Left-breast mammogram, cranio-caudal. 45-year-old patient.
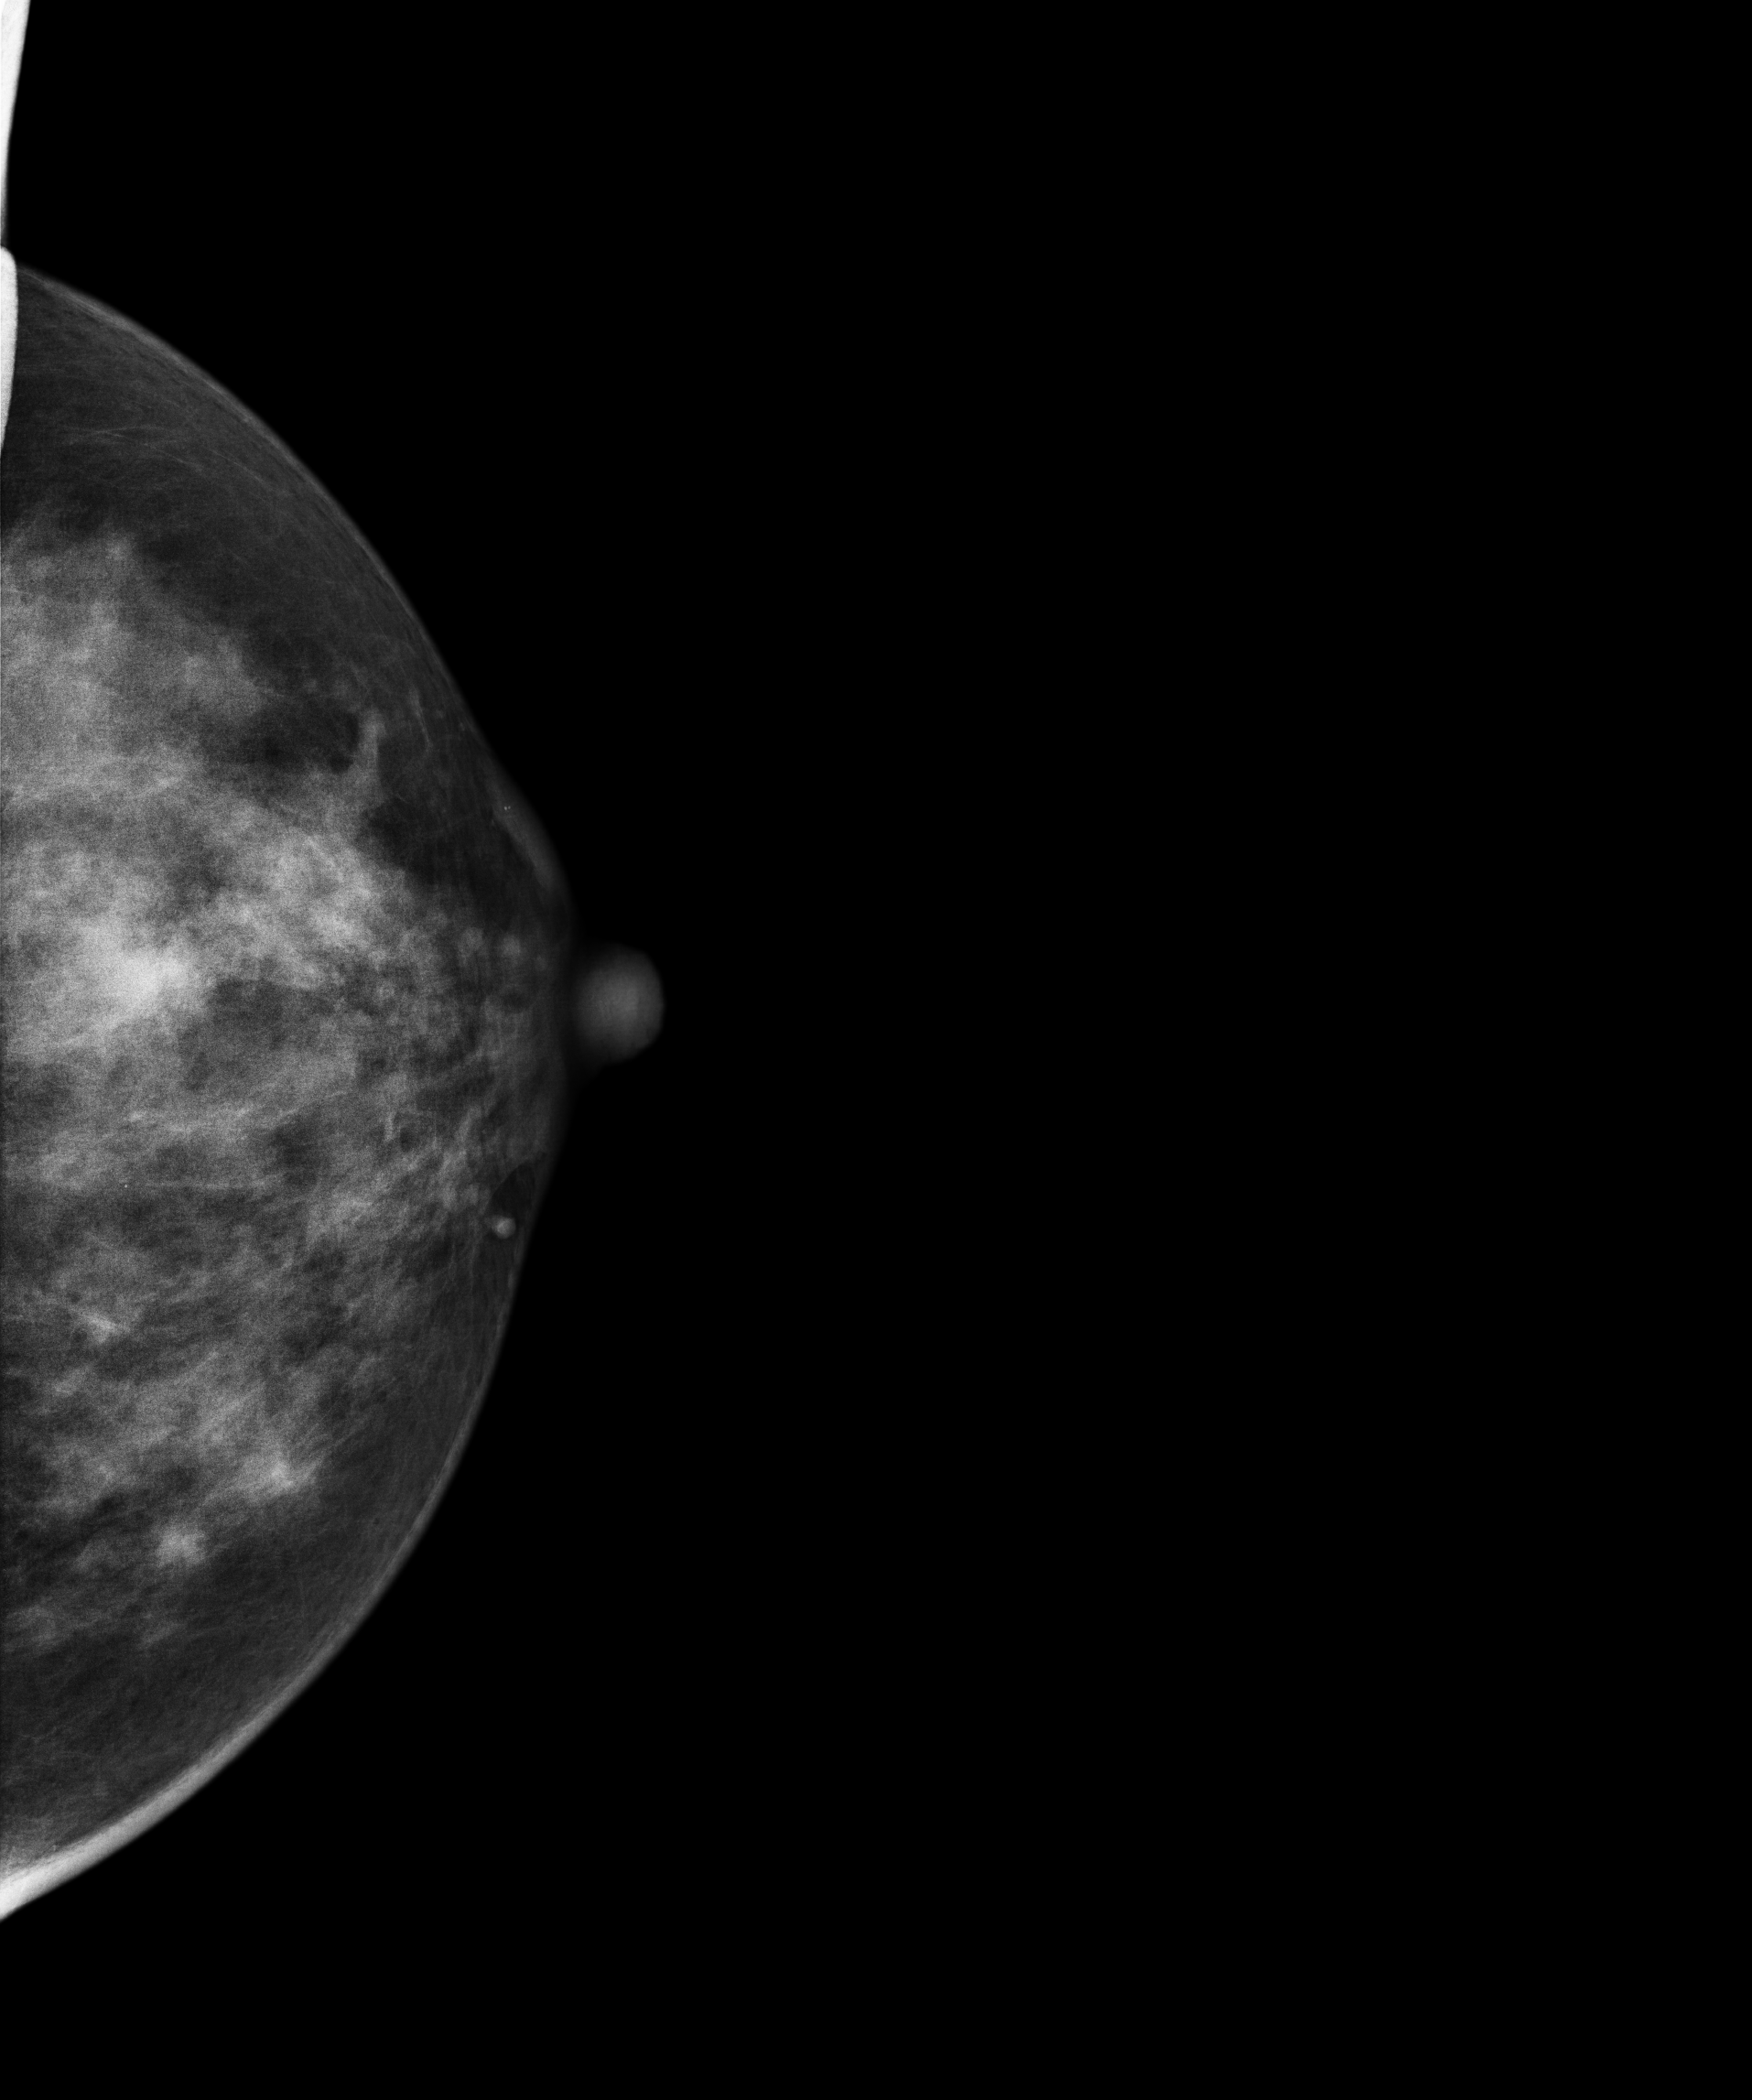
This breast has a mass, histologically confirmed malignant.